Right-breast mammogram, cranio-caudal. 46-year-old patient.
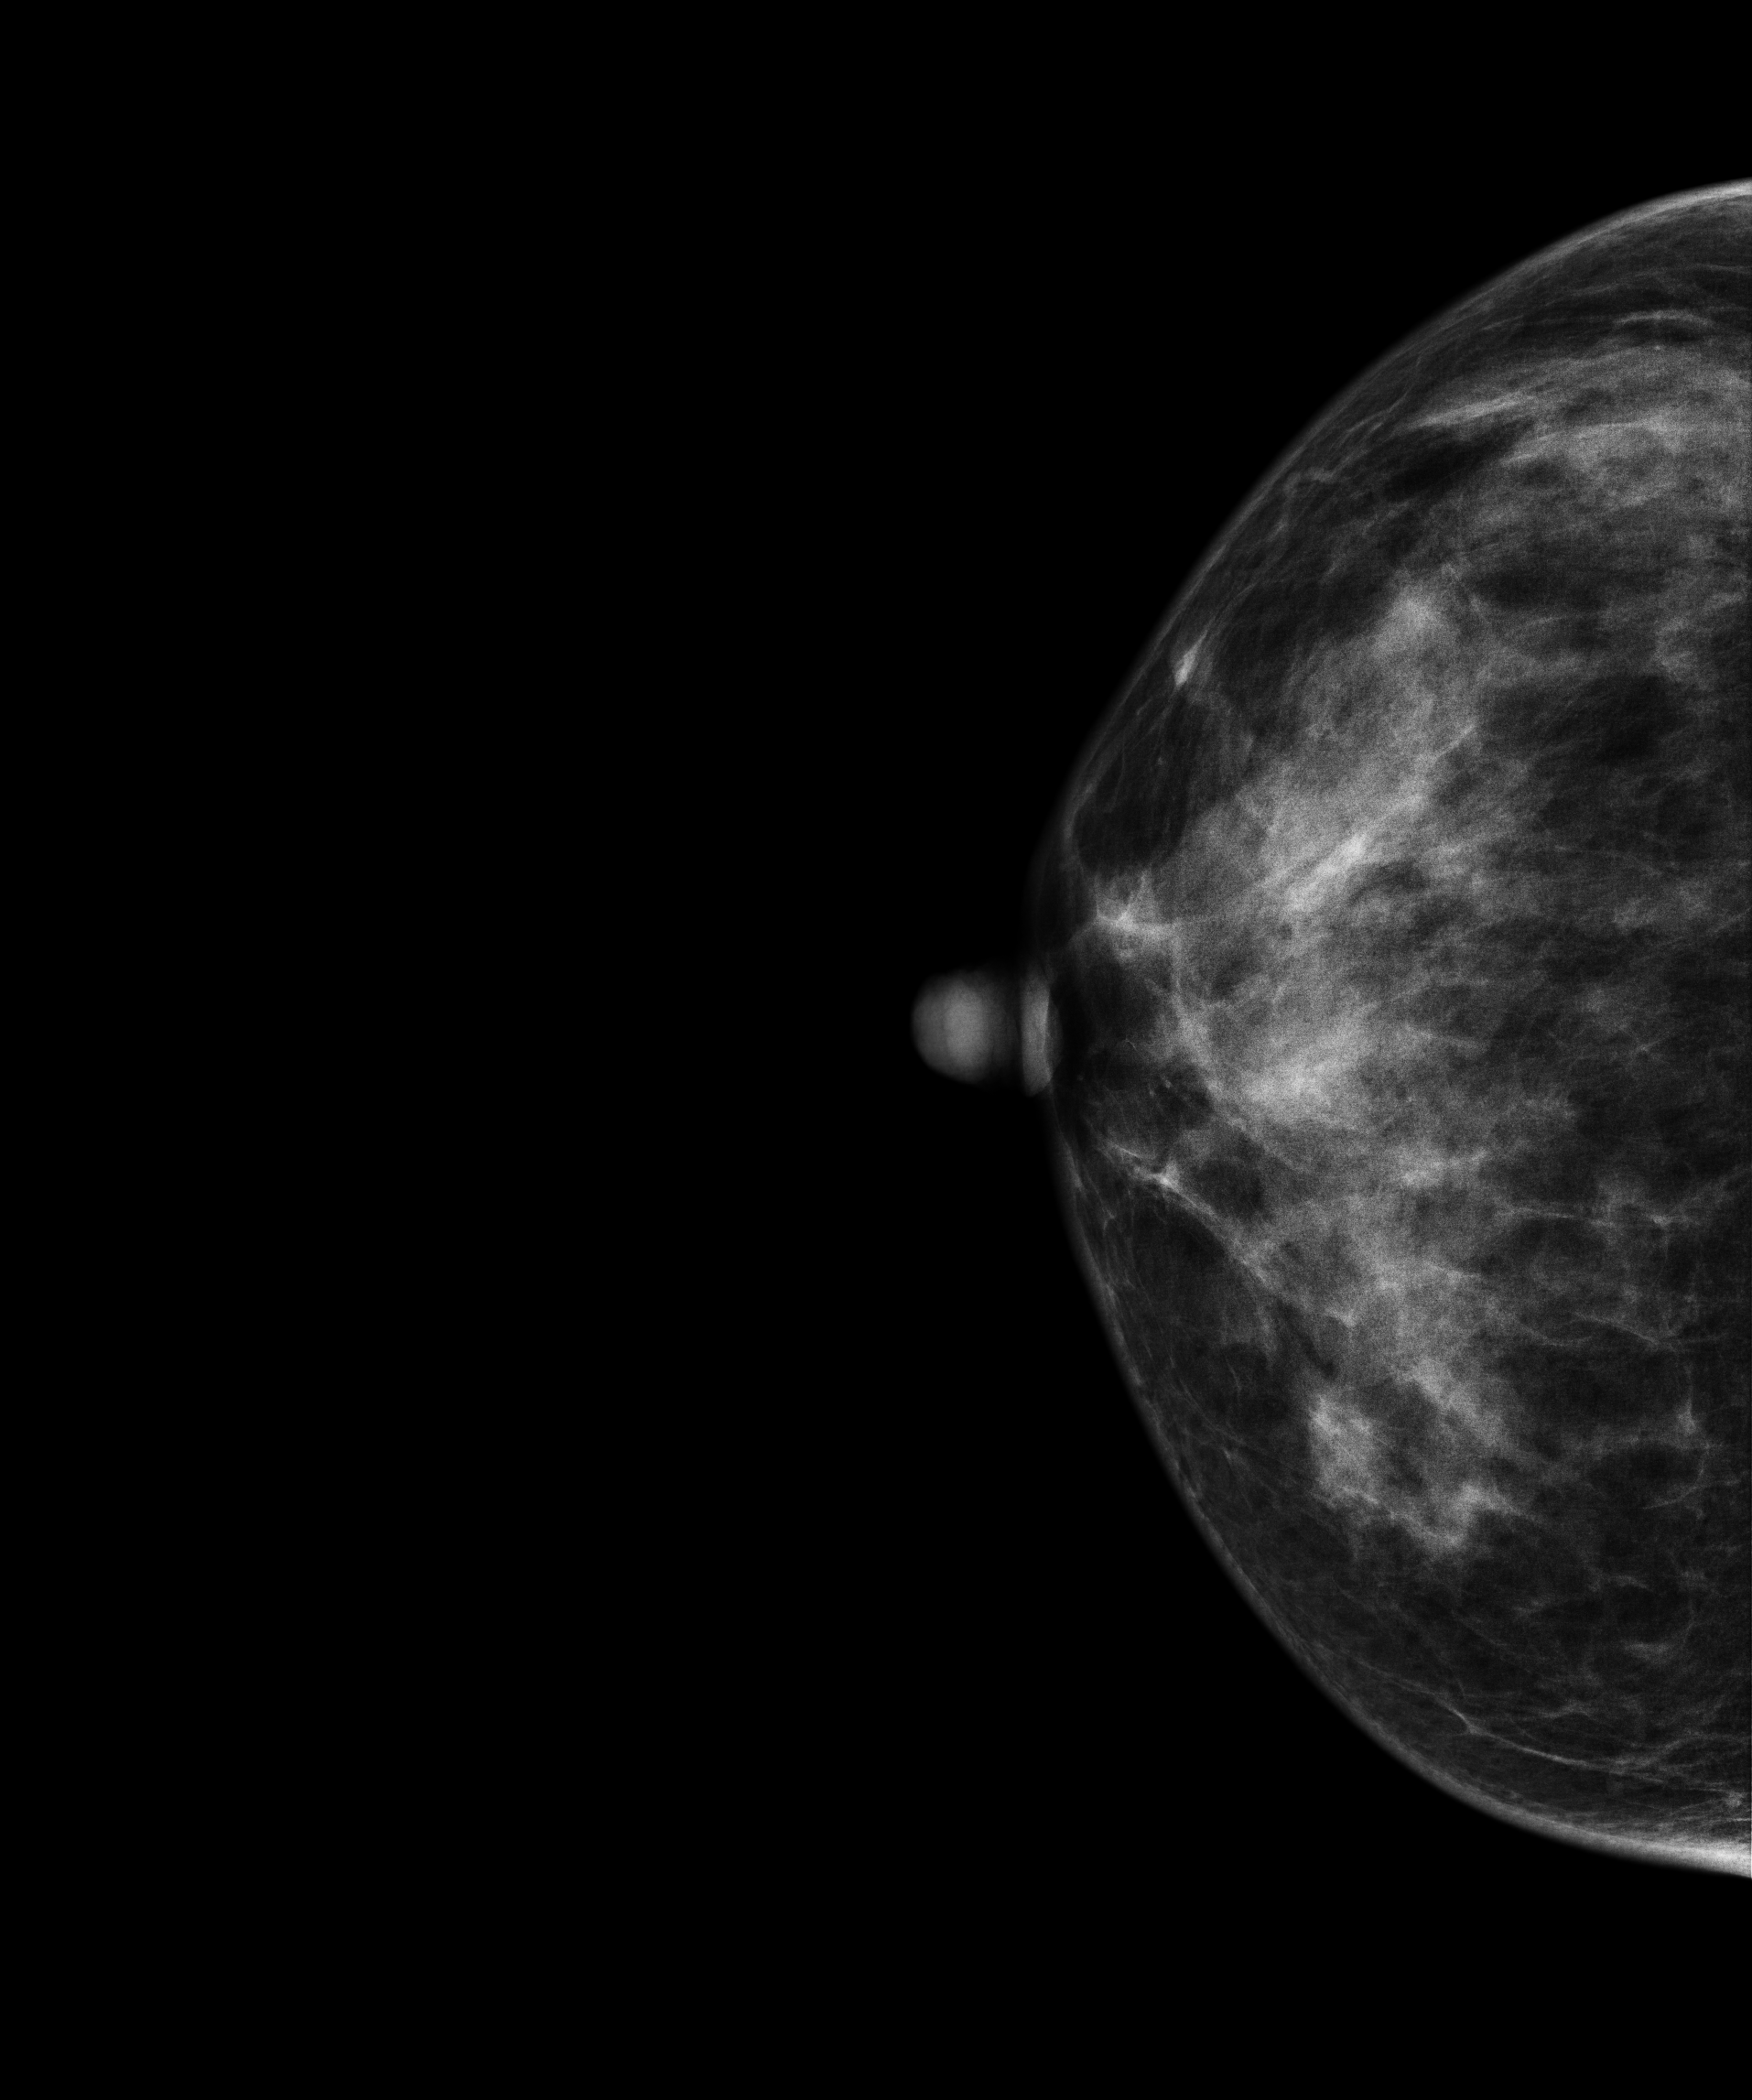
Contralateral breast — no documented abnormality on this side.